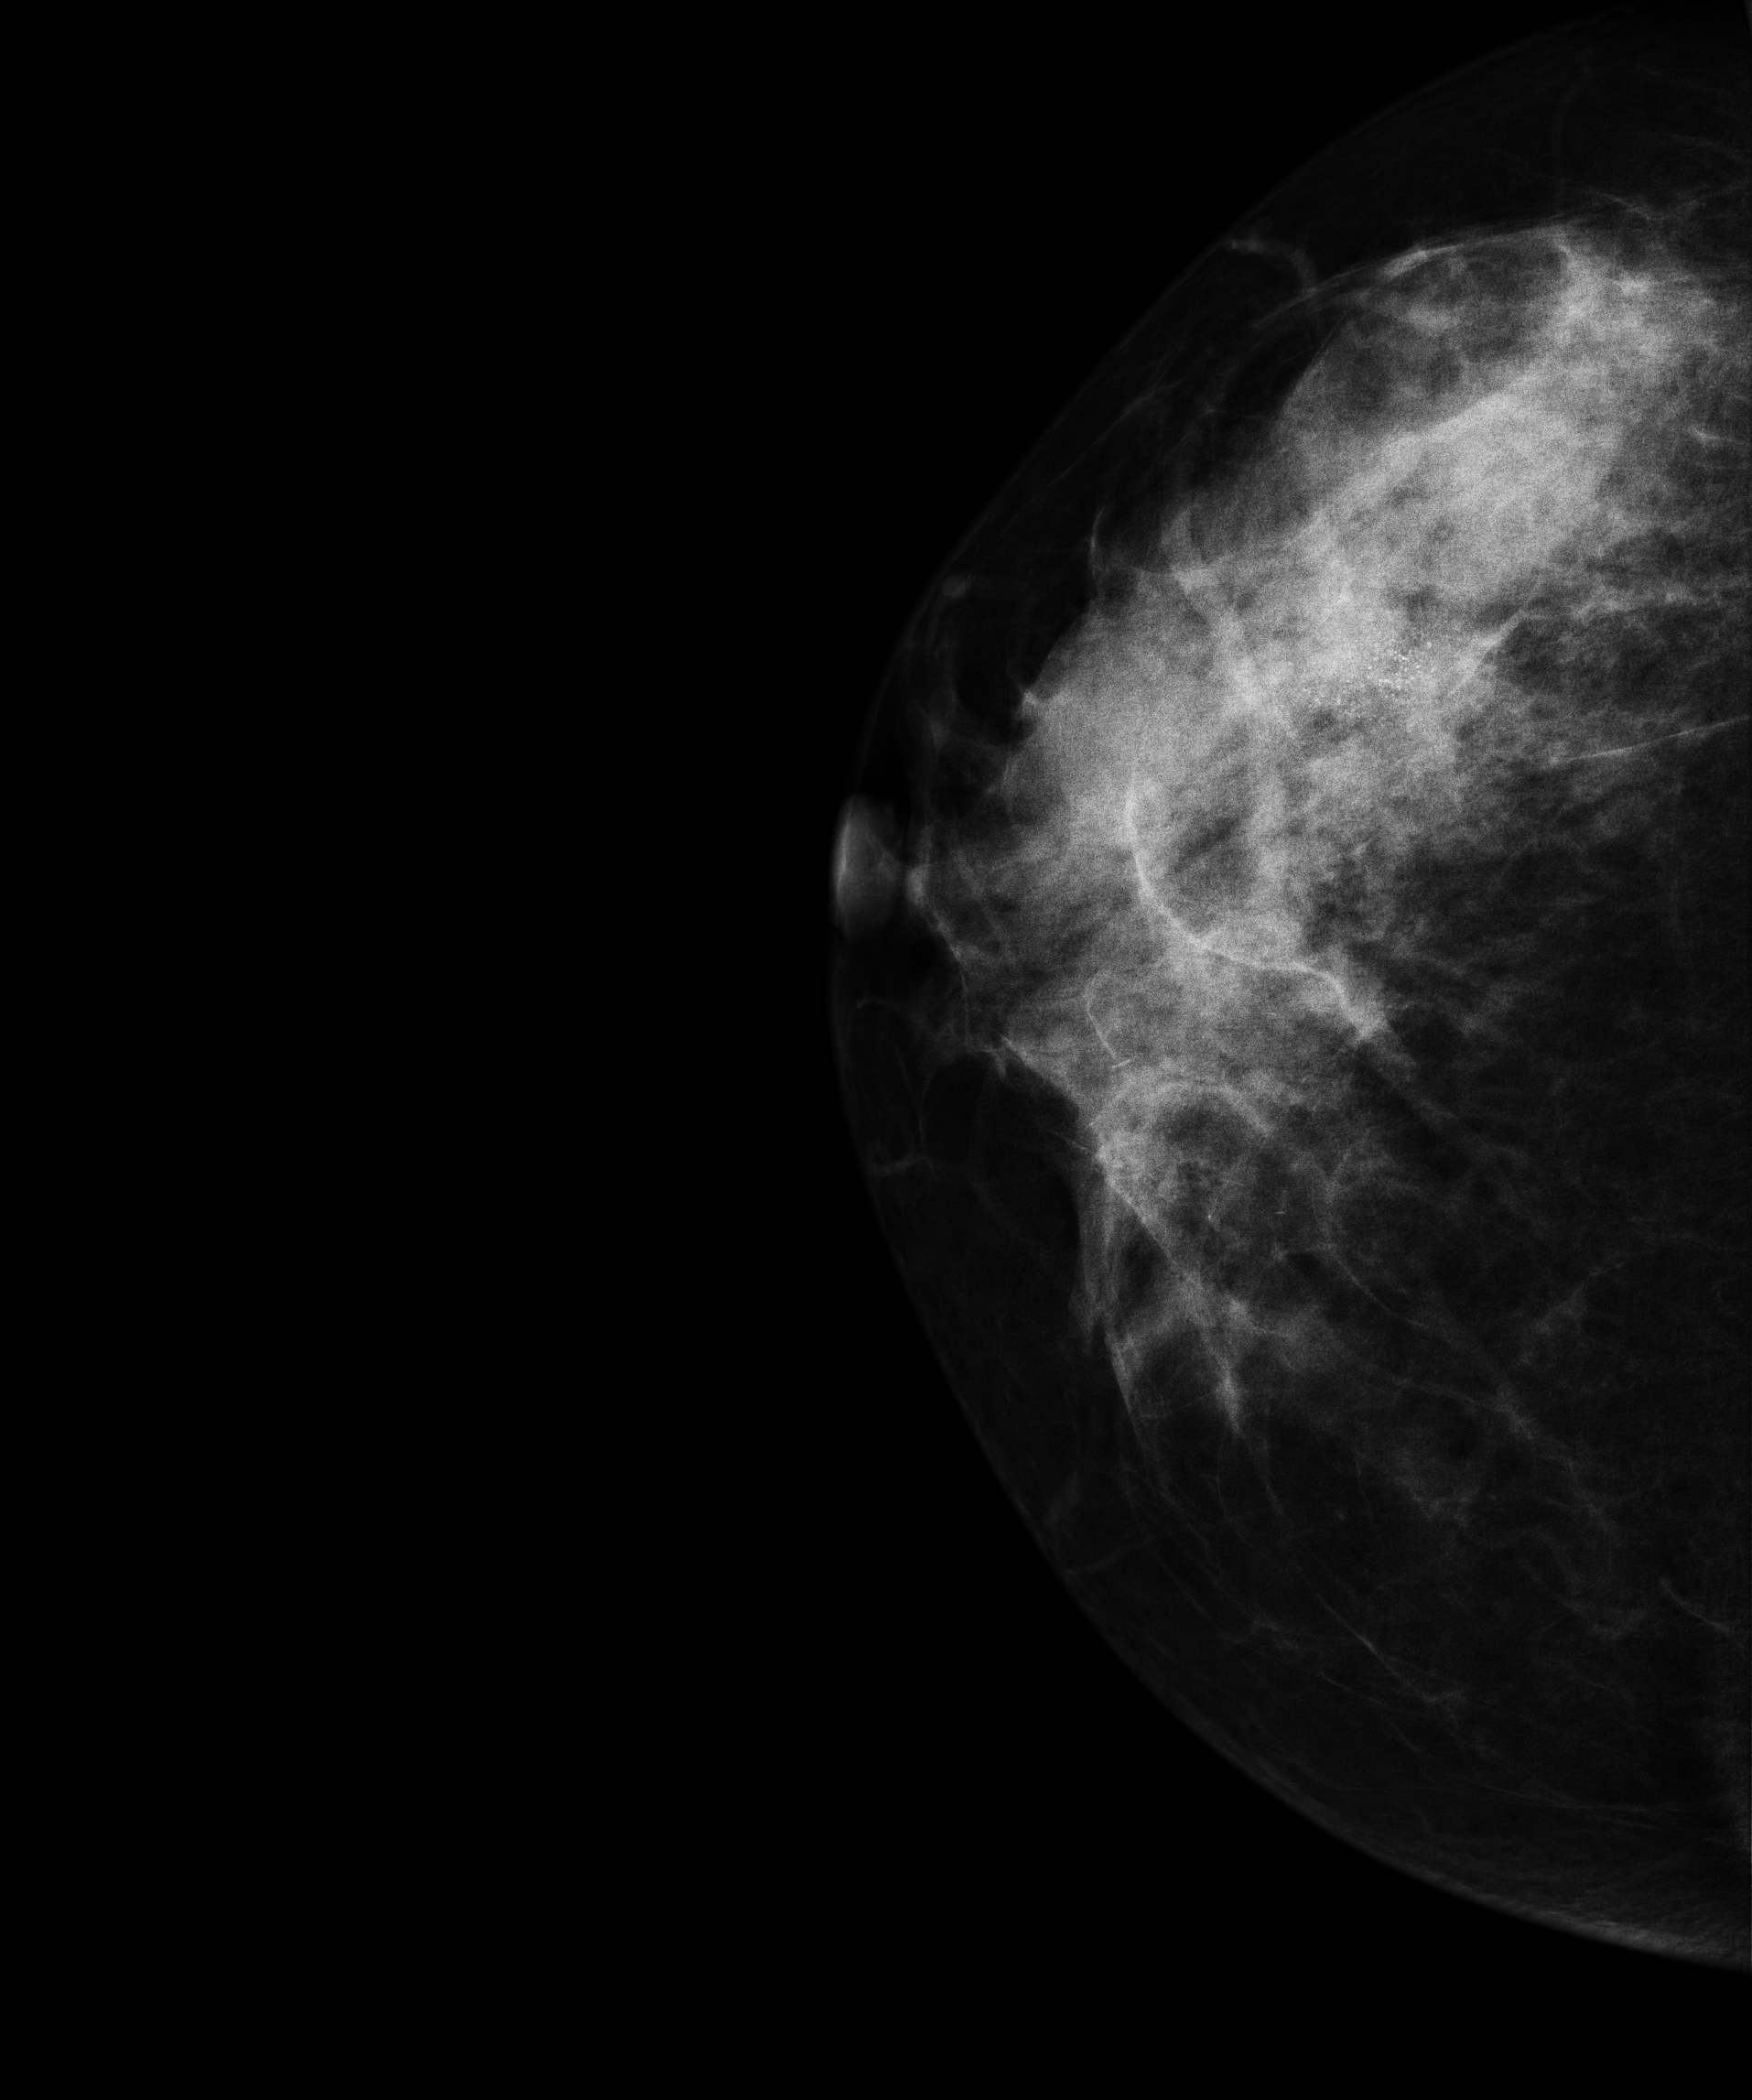
Digital mammography. Right breast, CC projection. Patient age 42.
This breast has calcifications, biopsy-proven malignant.